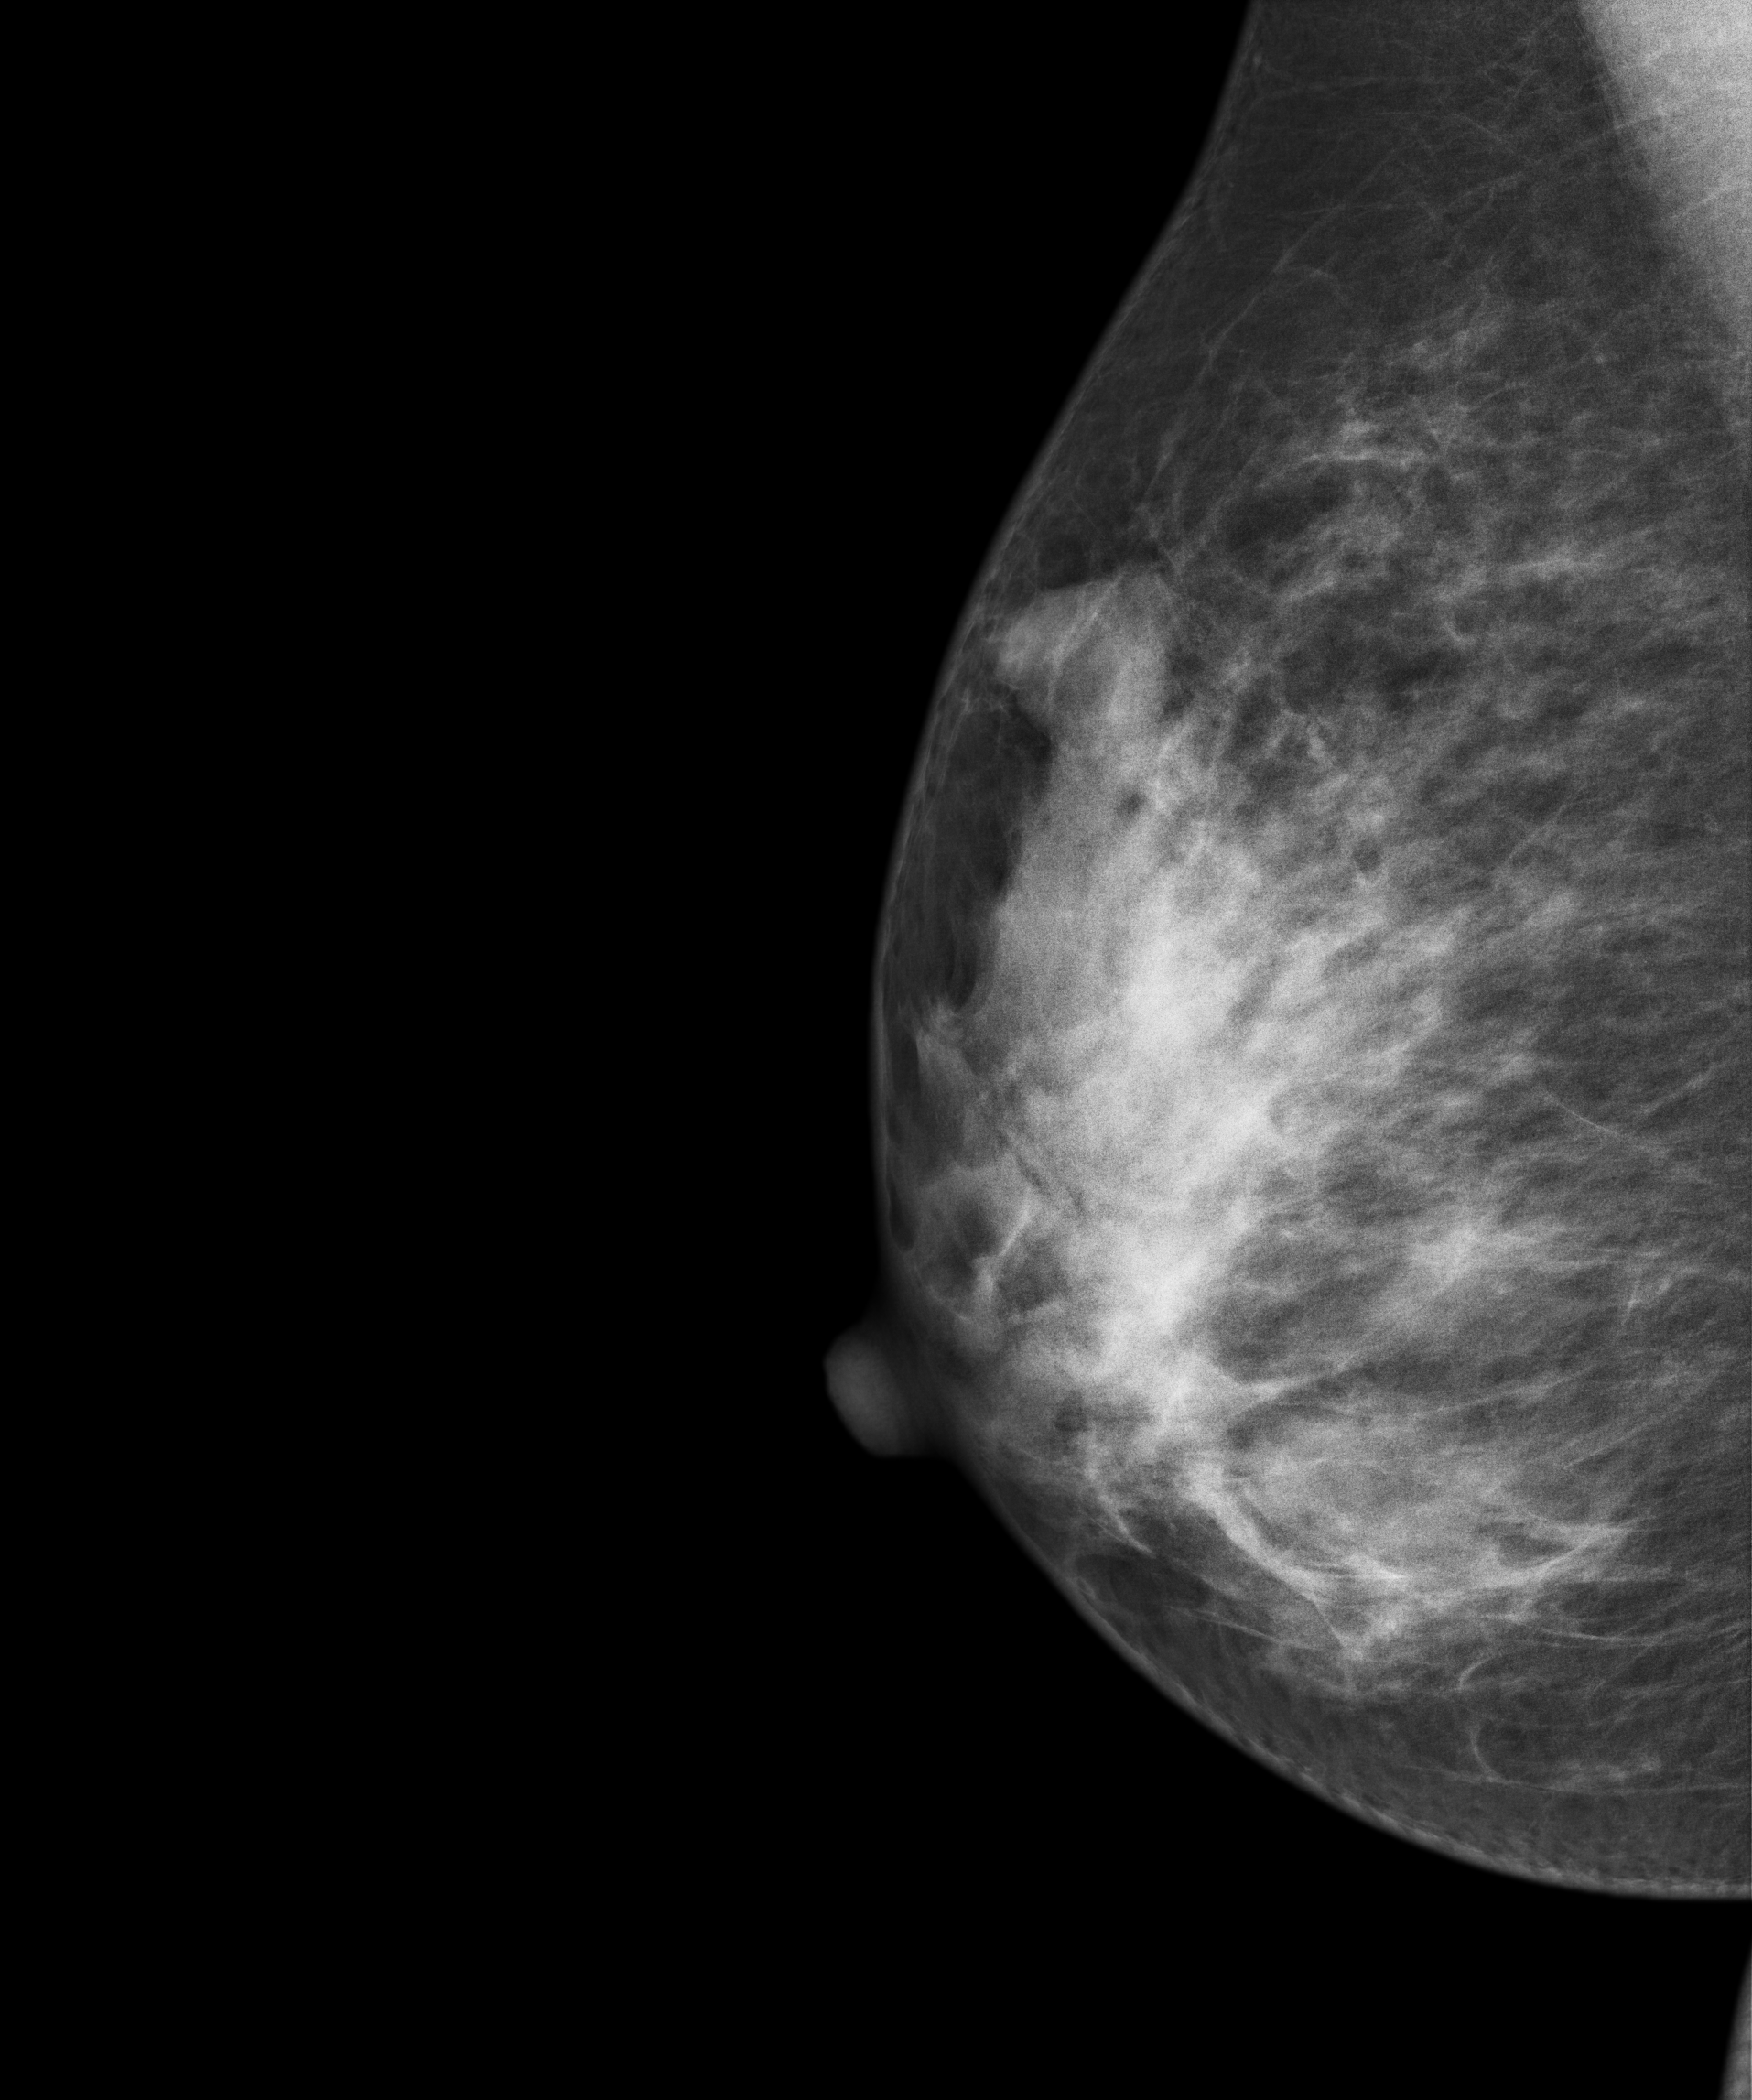
Mammogram, right breast, MLO view. 32 y/o patient.
This breast has a mass, biopsy-proven malignant. Molecular subtype: luminal B.